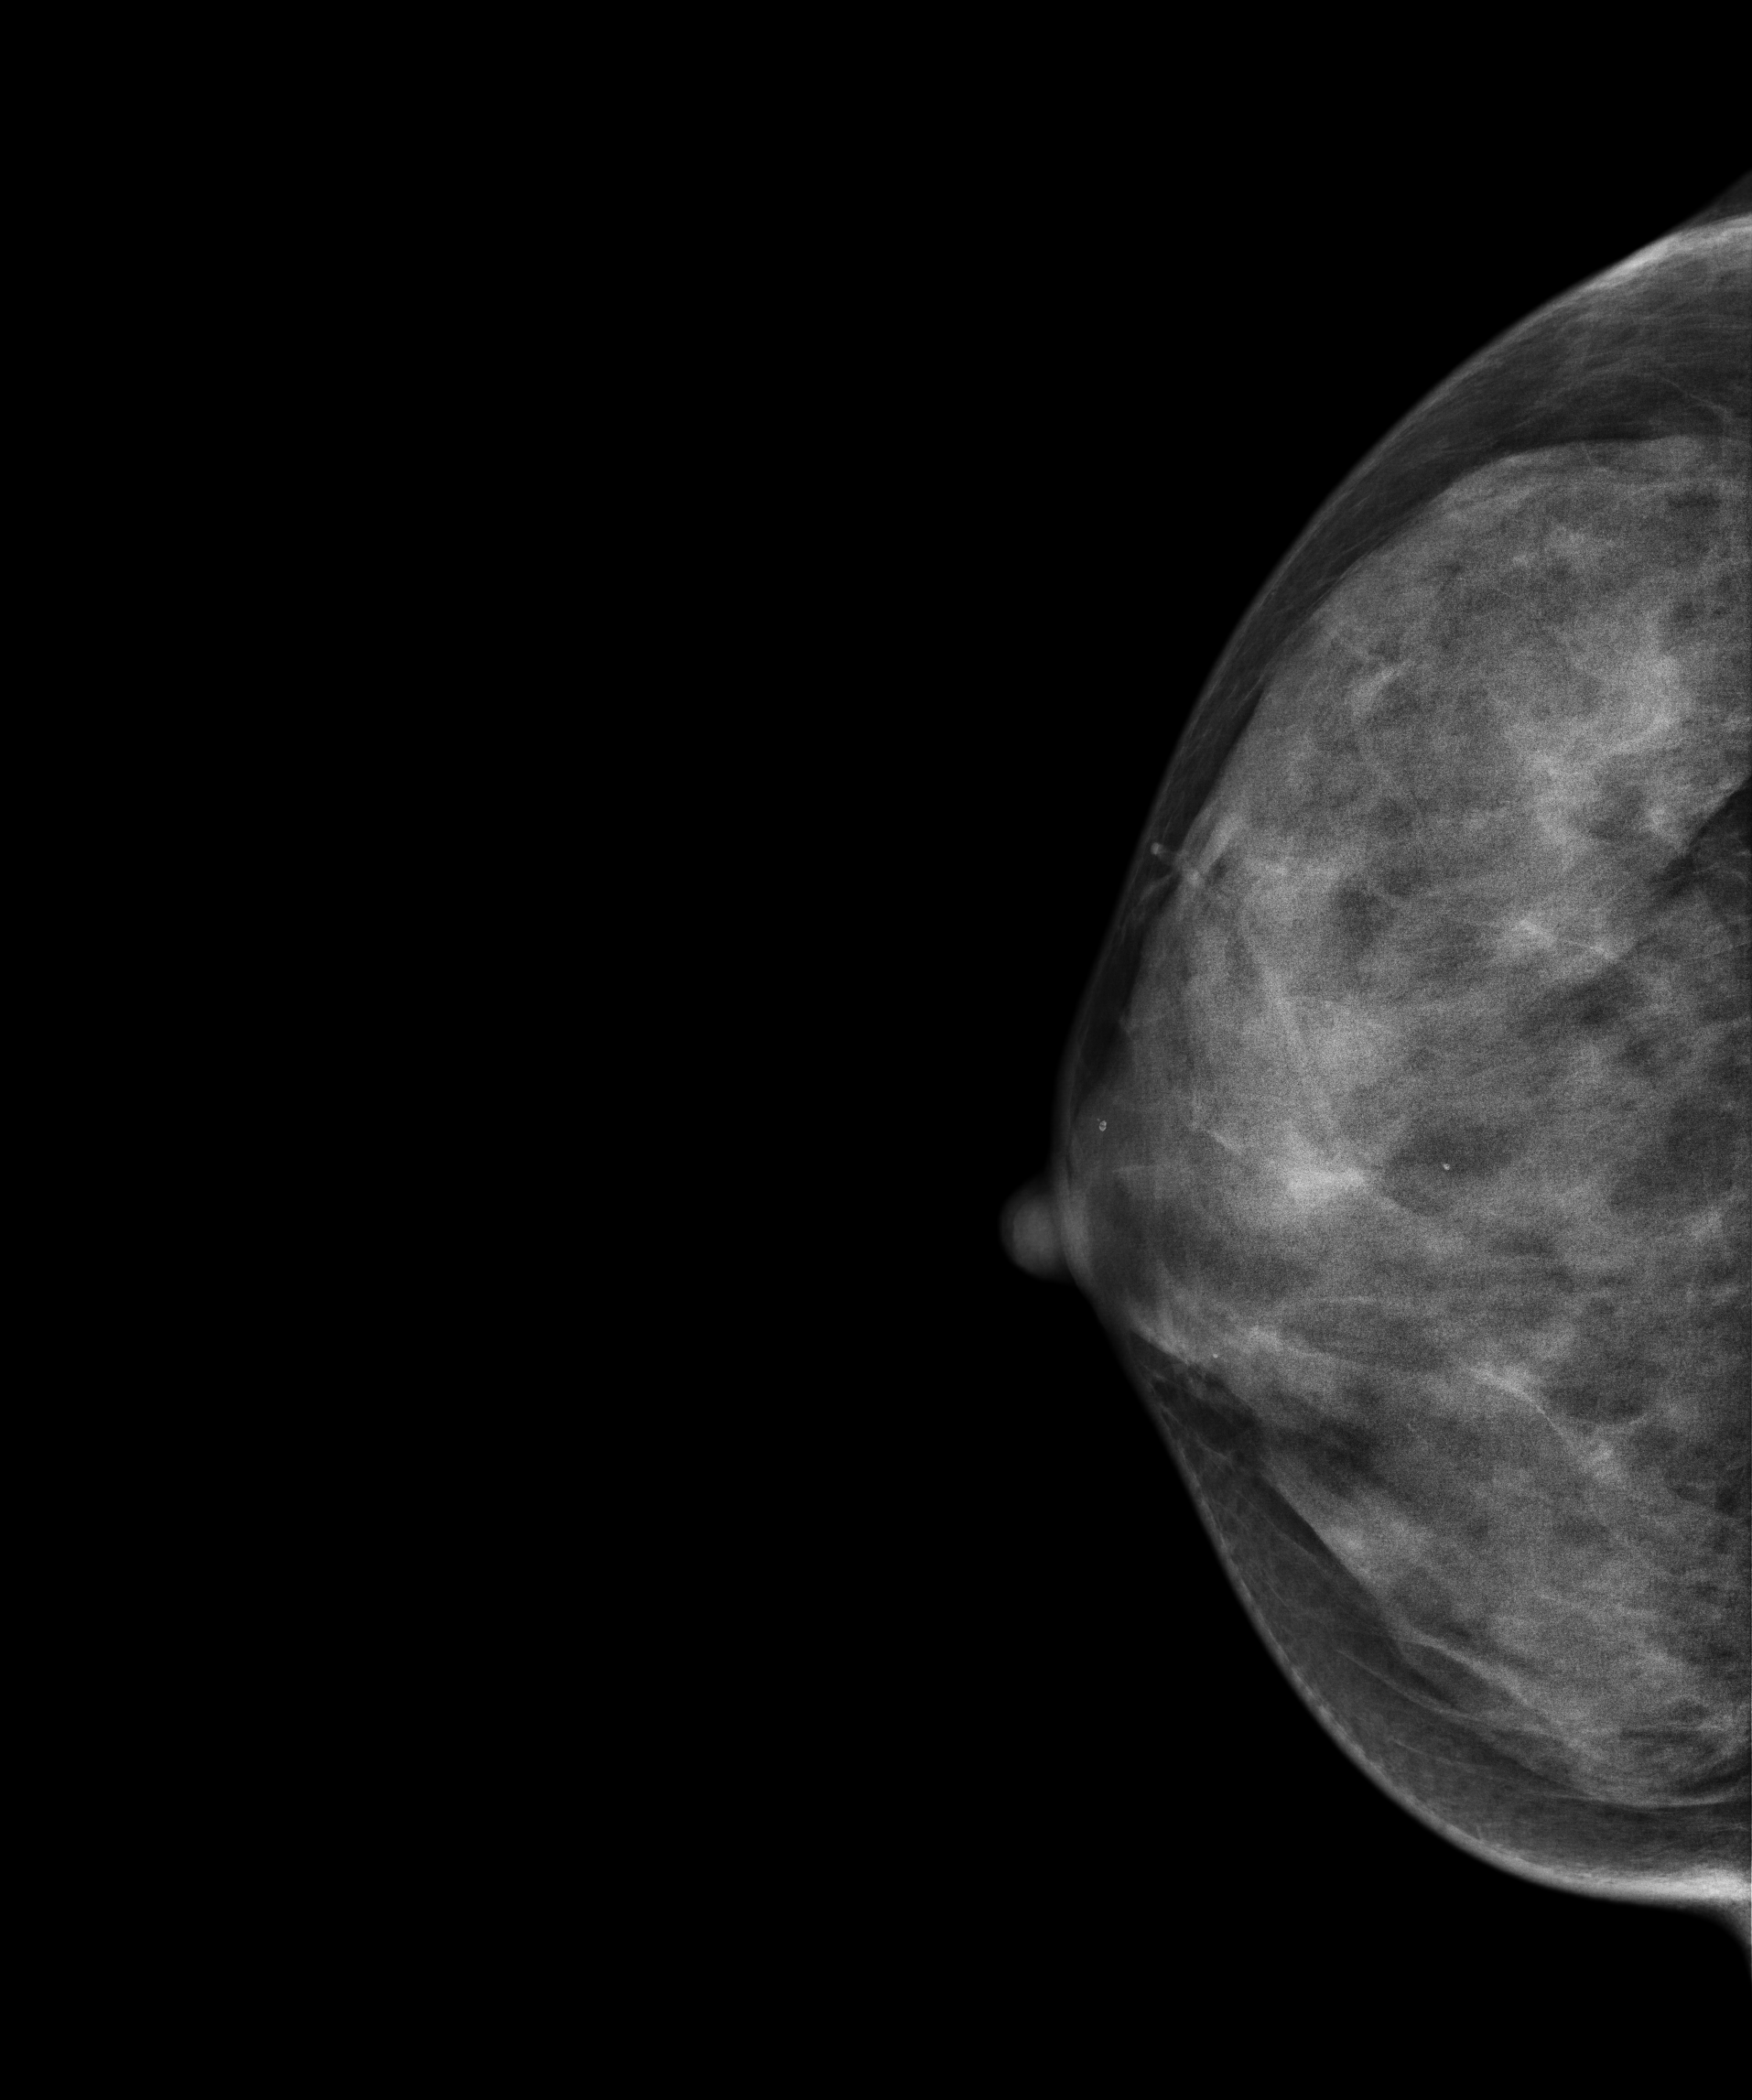
Mammogram — right CC. 38 y/o patient.
This breast has calcifications, pathology-confirmed benign.